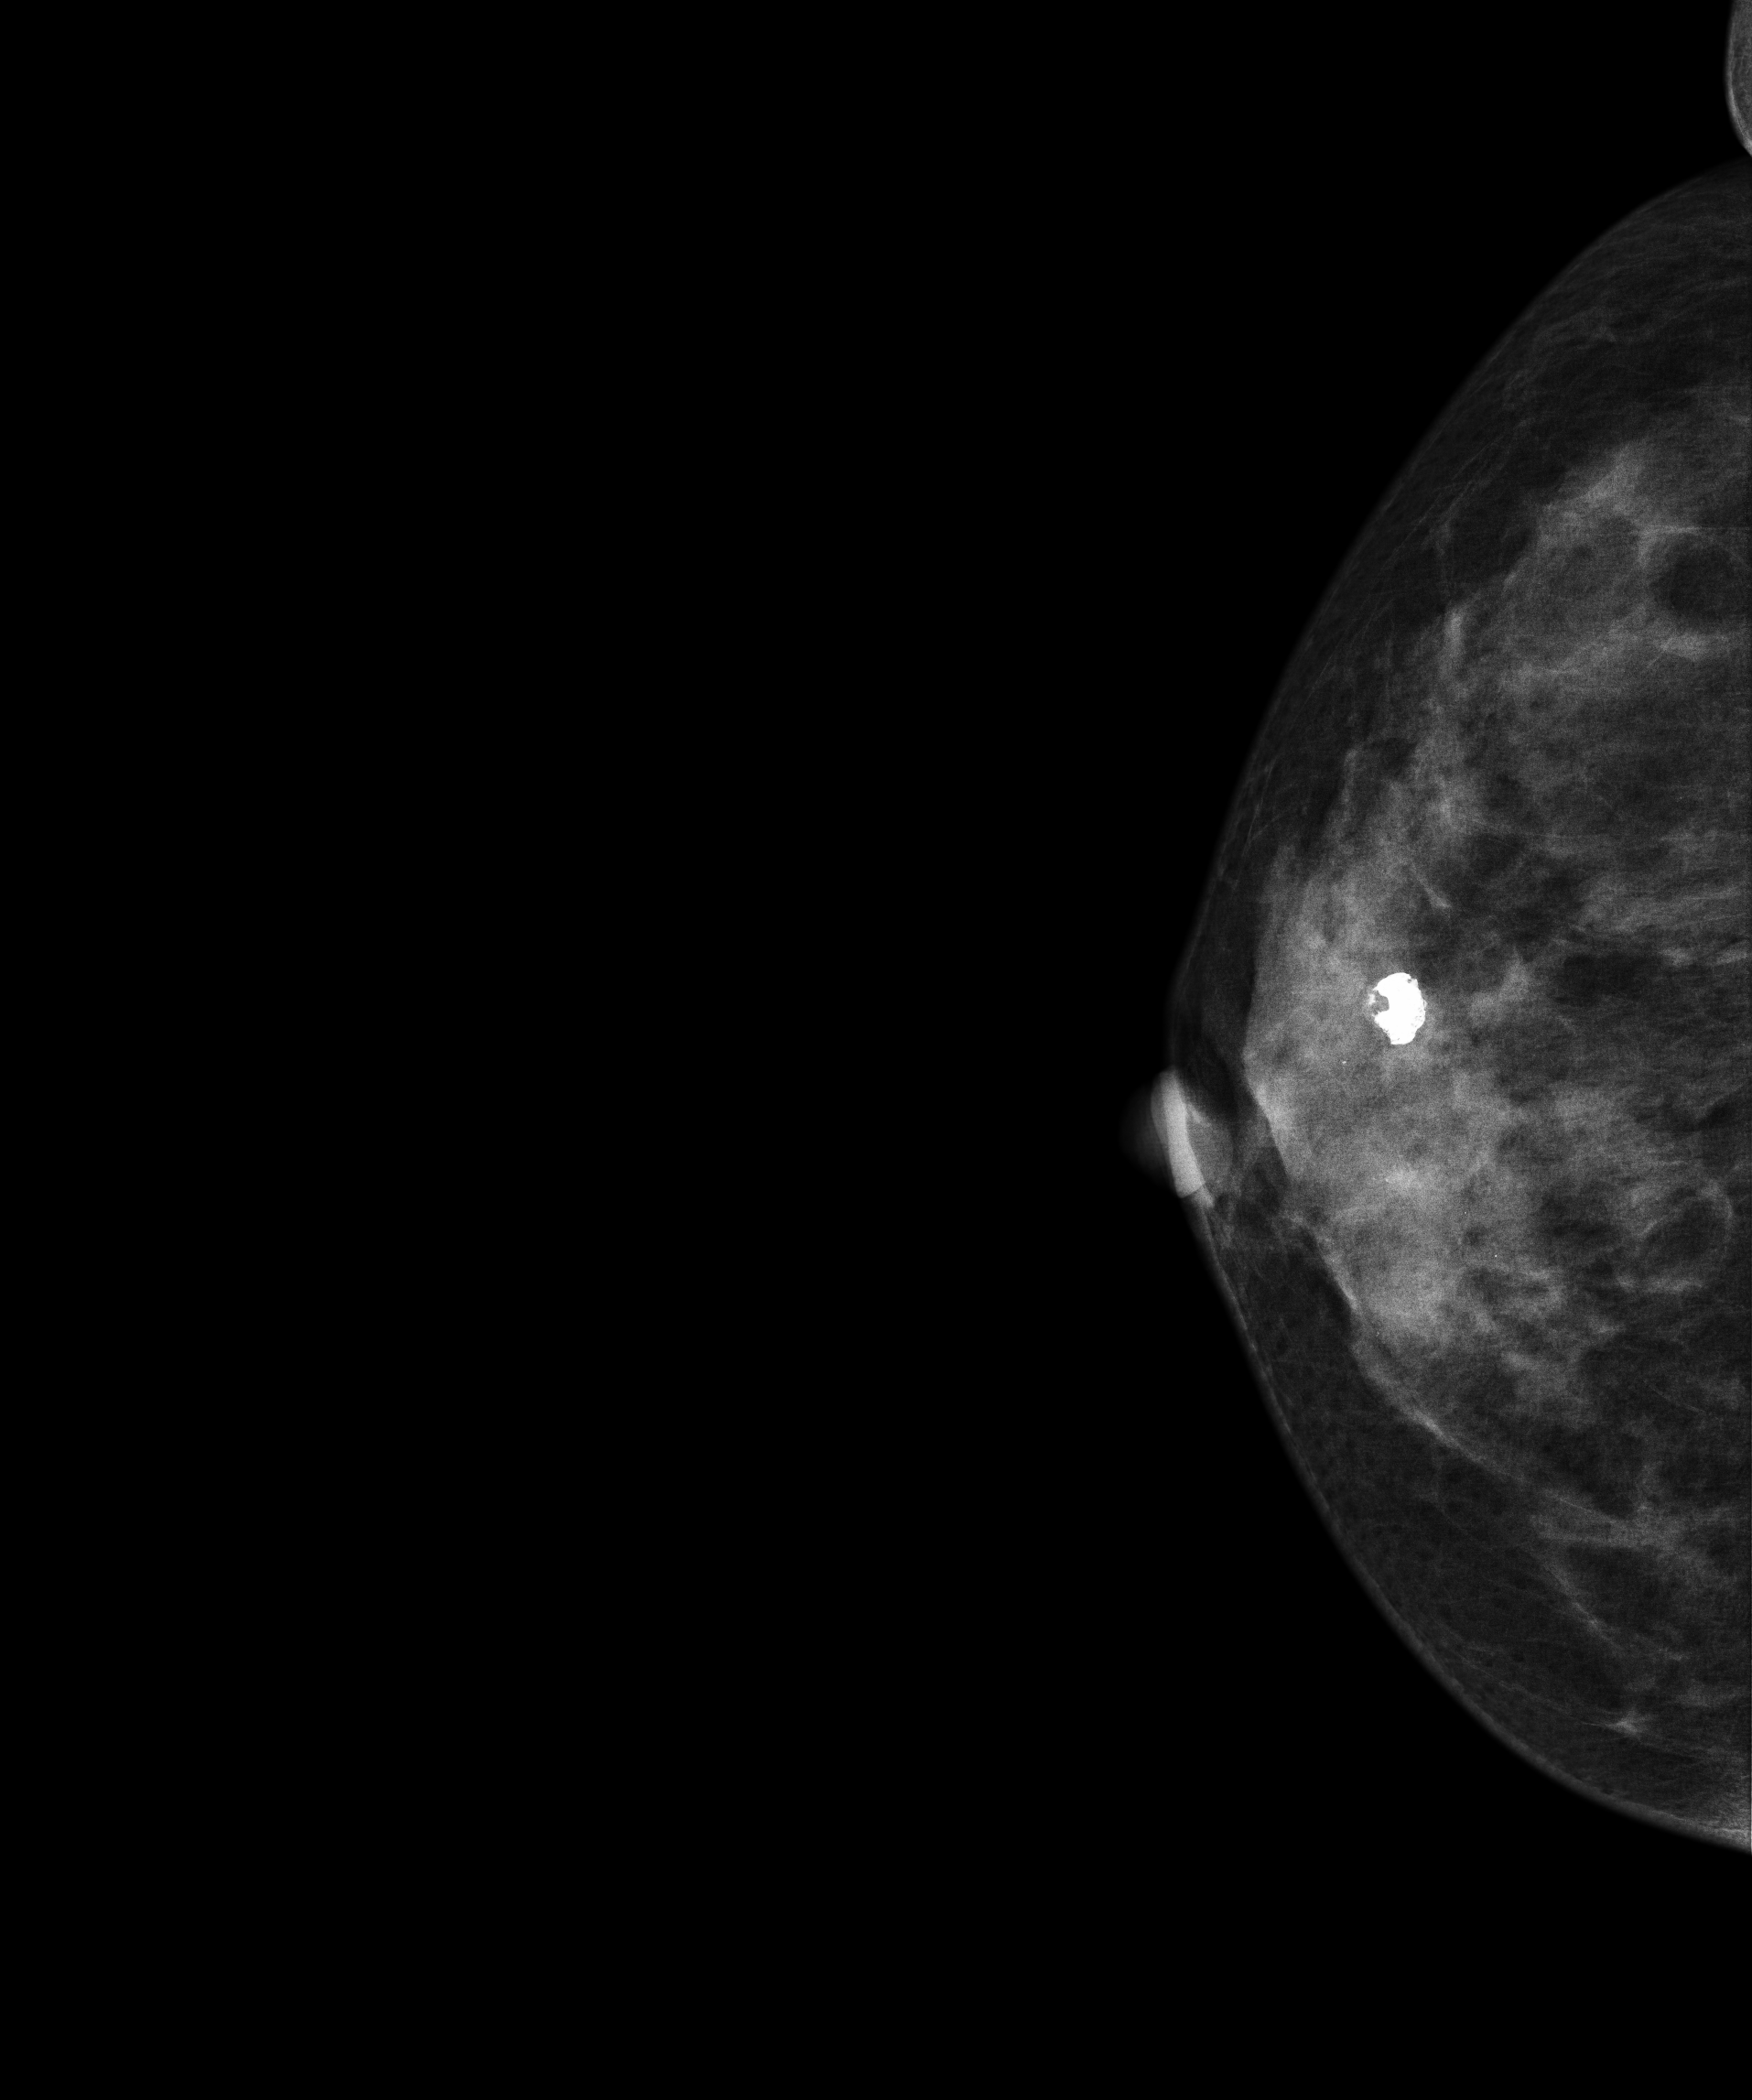
CC mammogram of the right breast. 47-year-old patient.
This breast has calcifications, biopsy-proven benign.